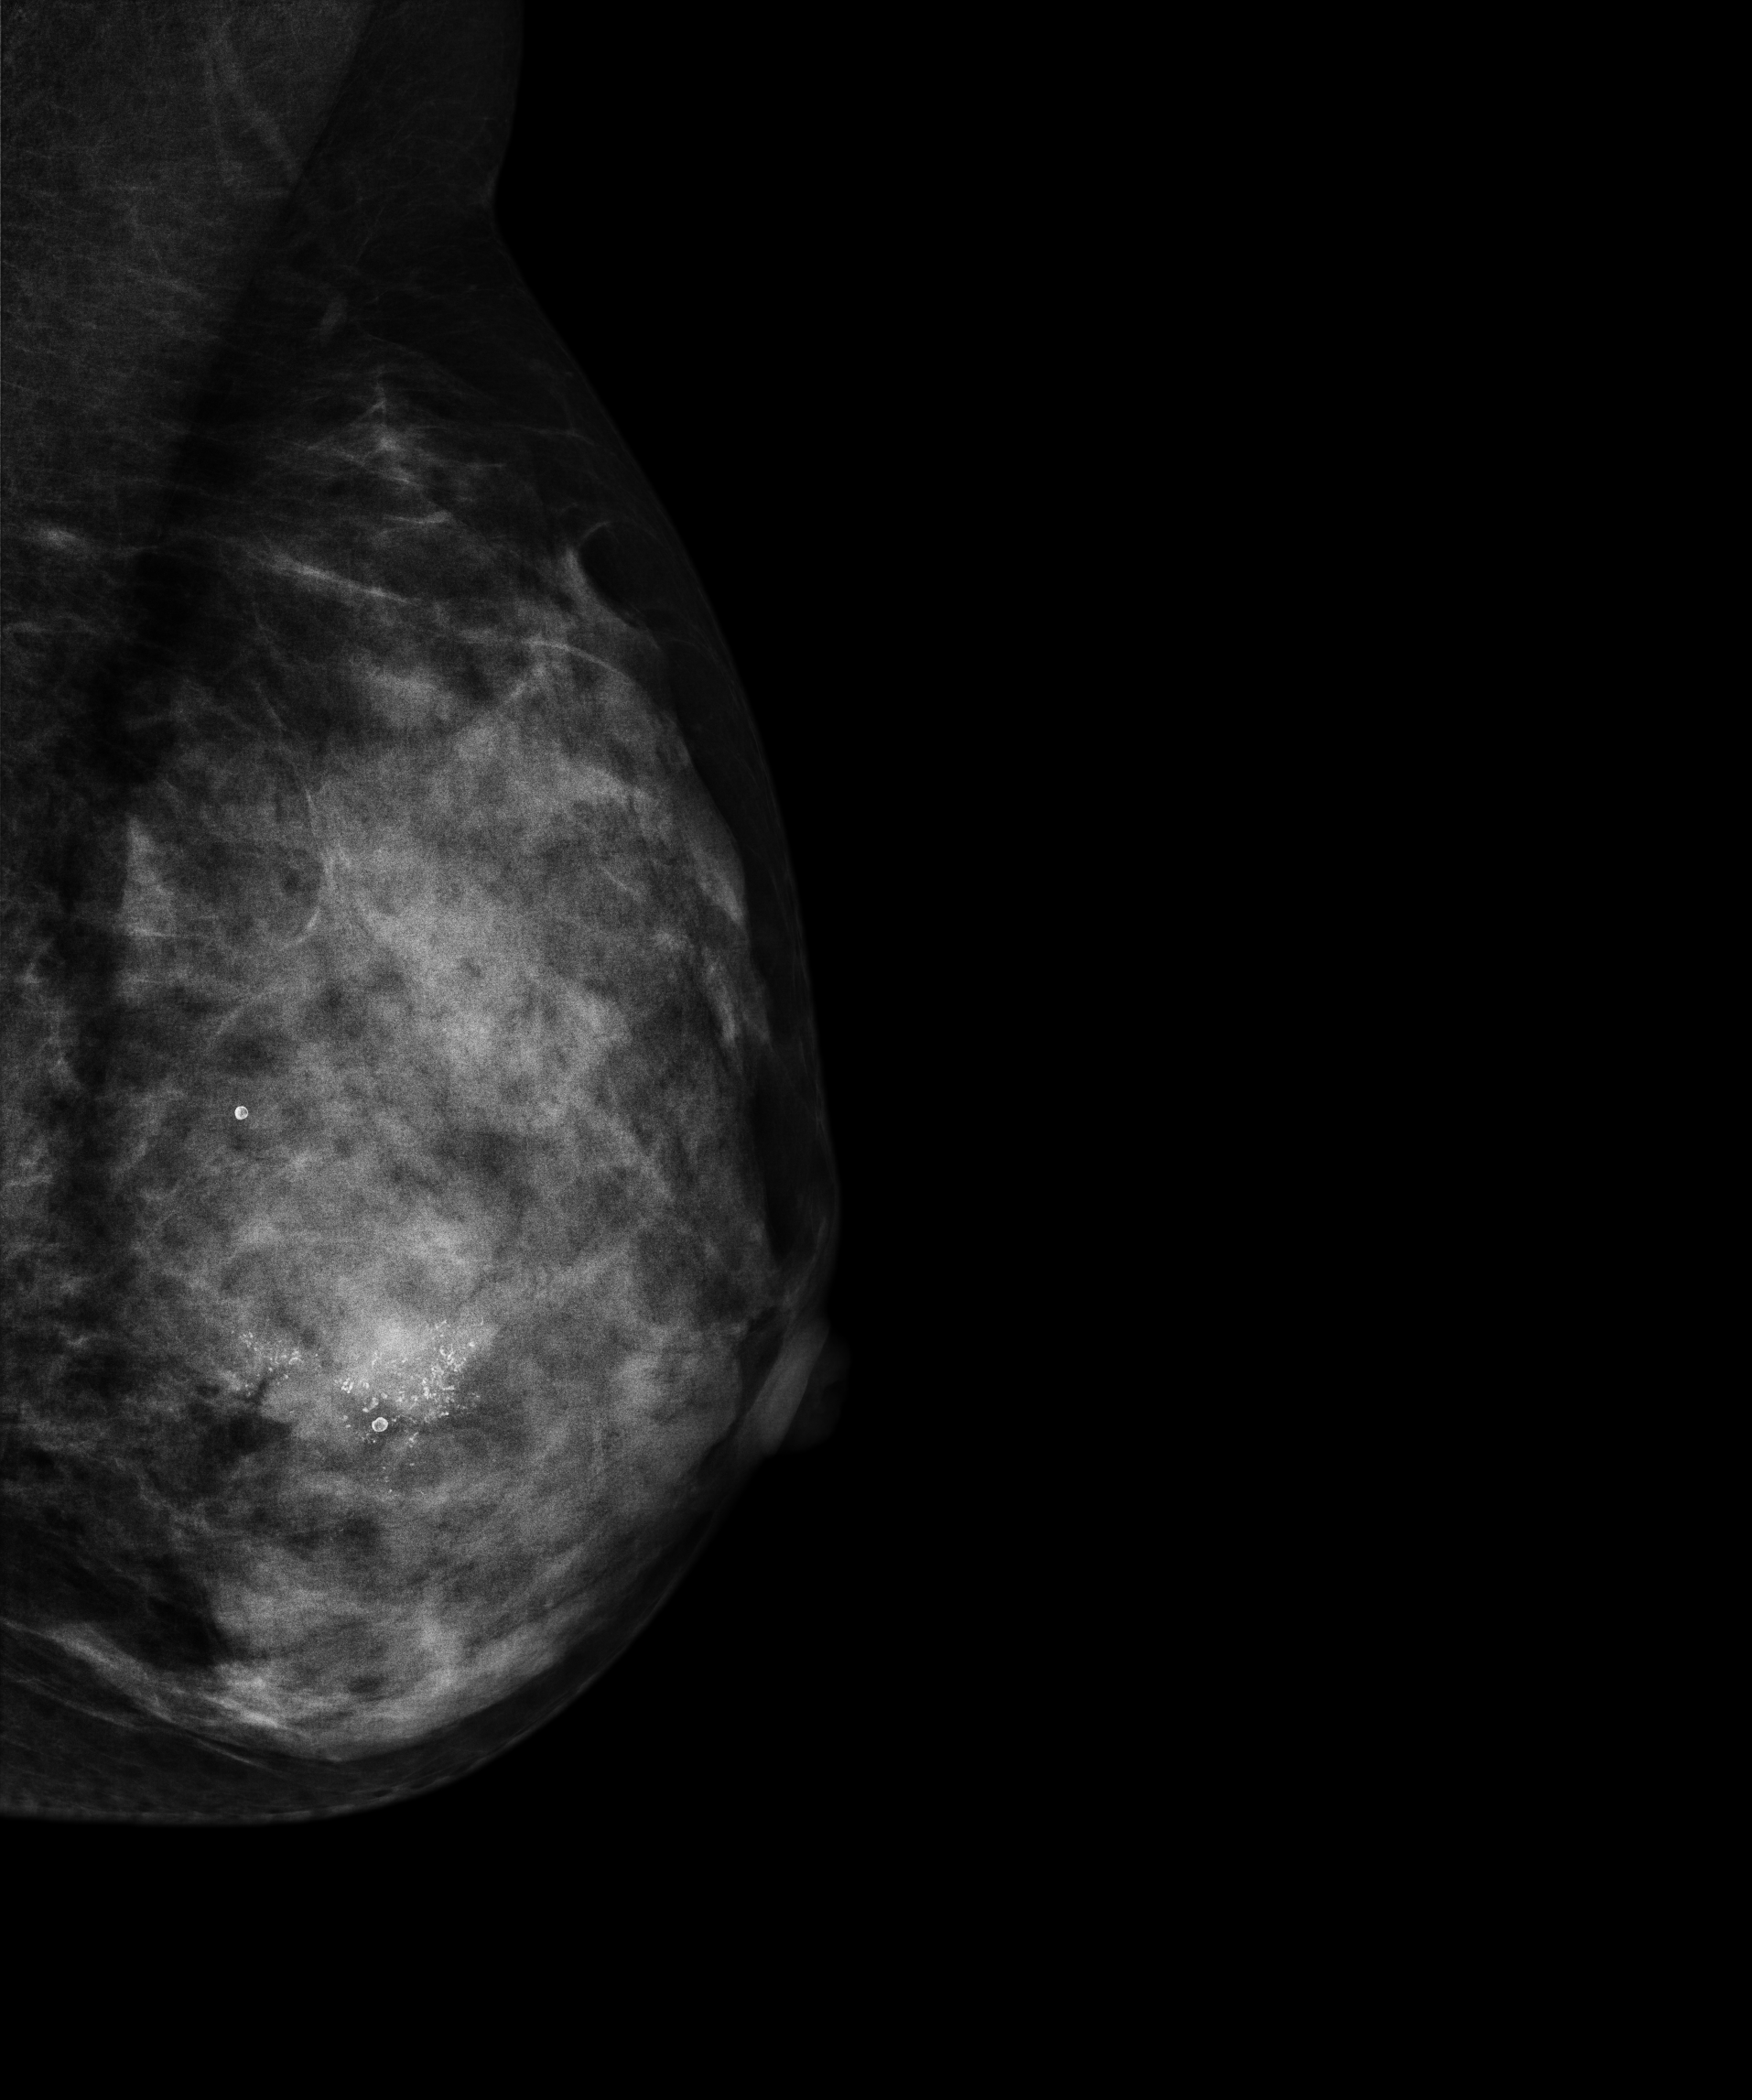
MLO mammogram of the left breast. Patient age 27.
This breast has a mass and calcifications, biopsy-confirmed malignant. Molecular subtype: luminal B.